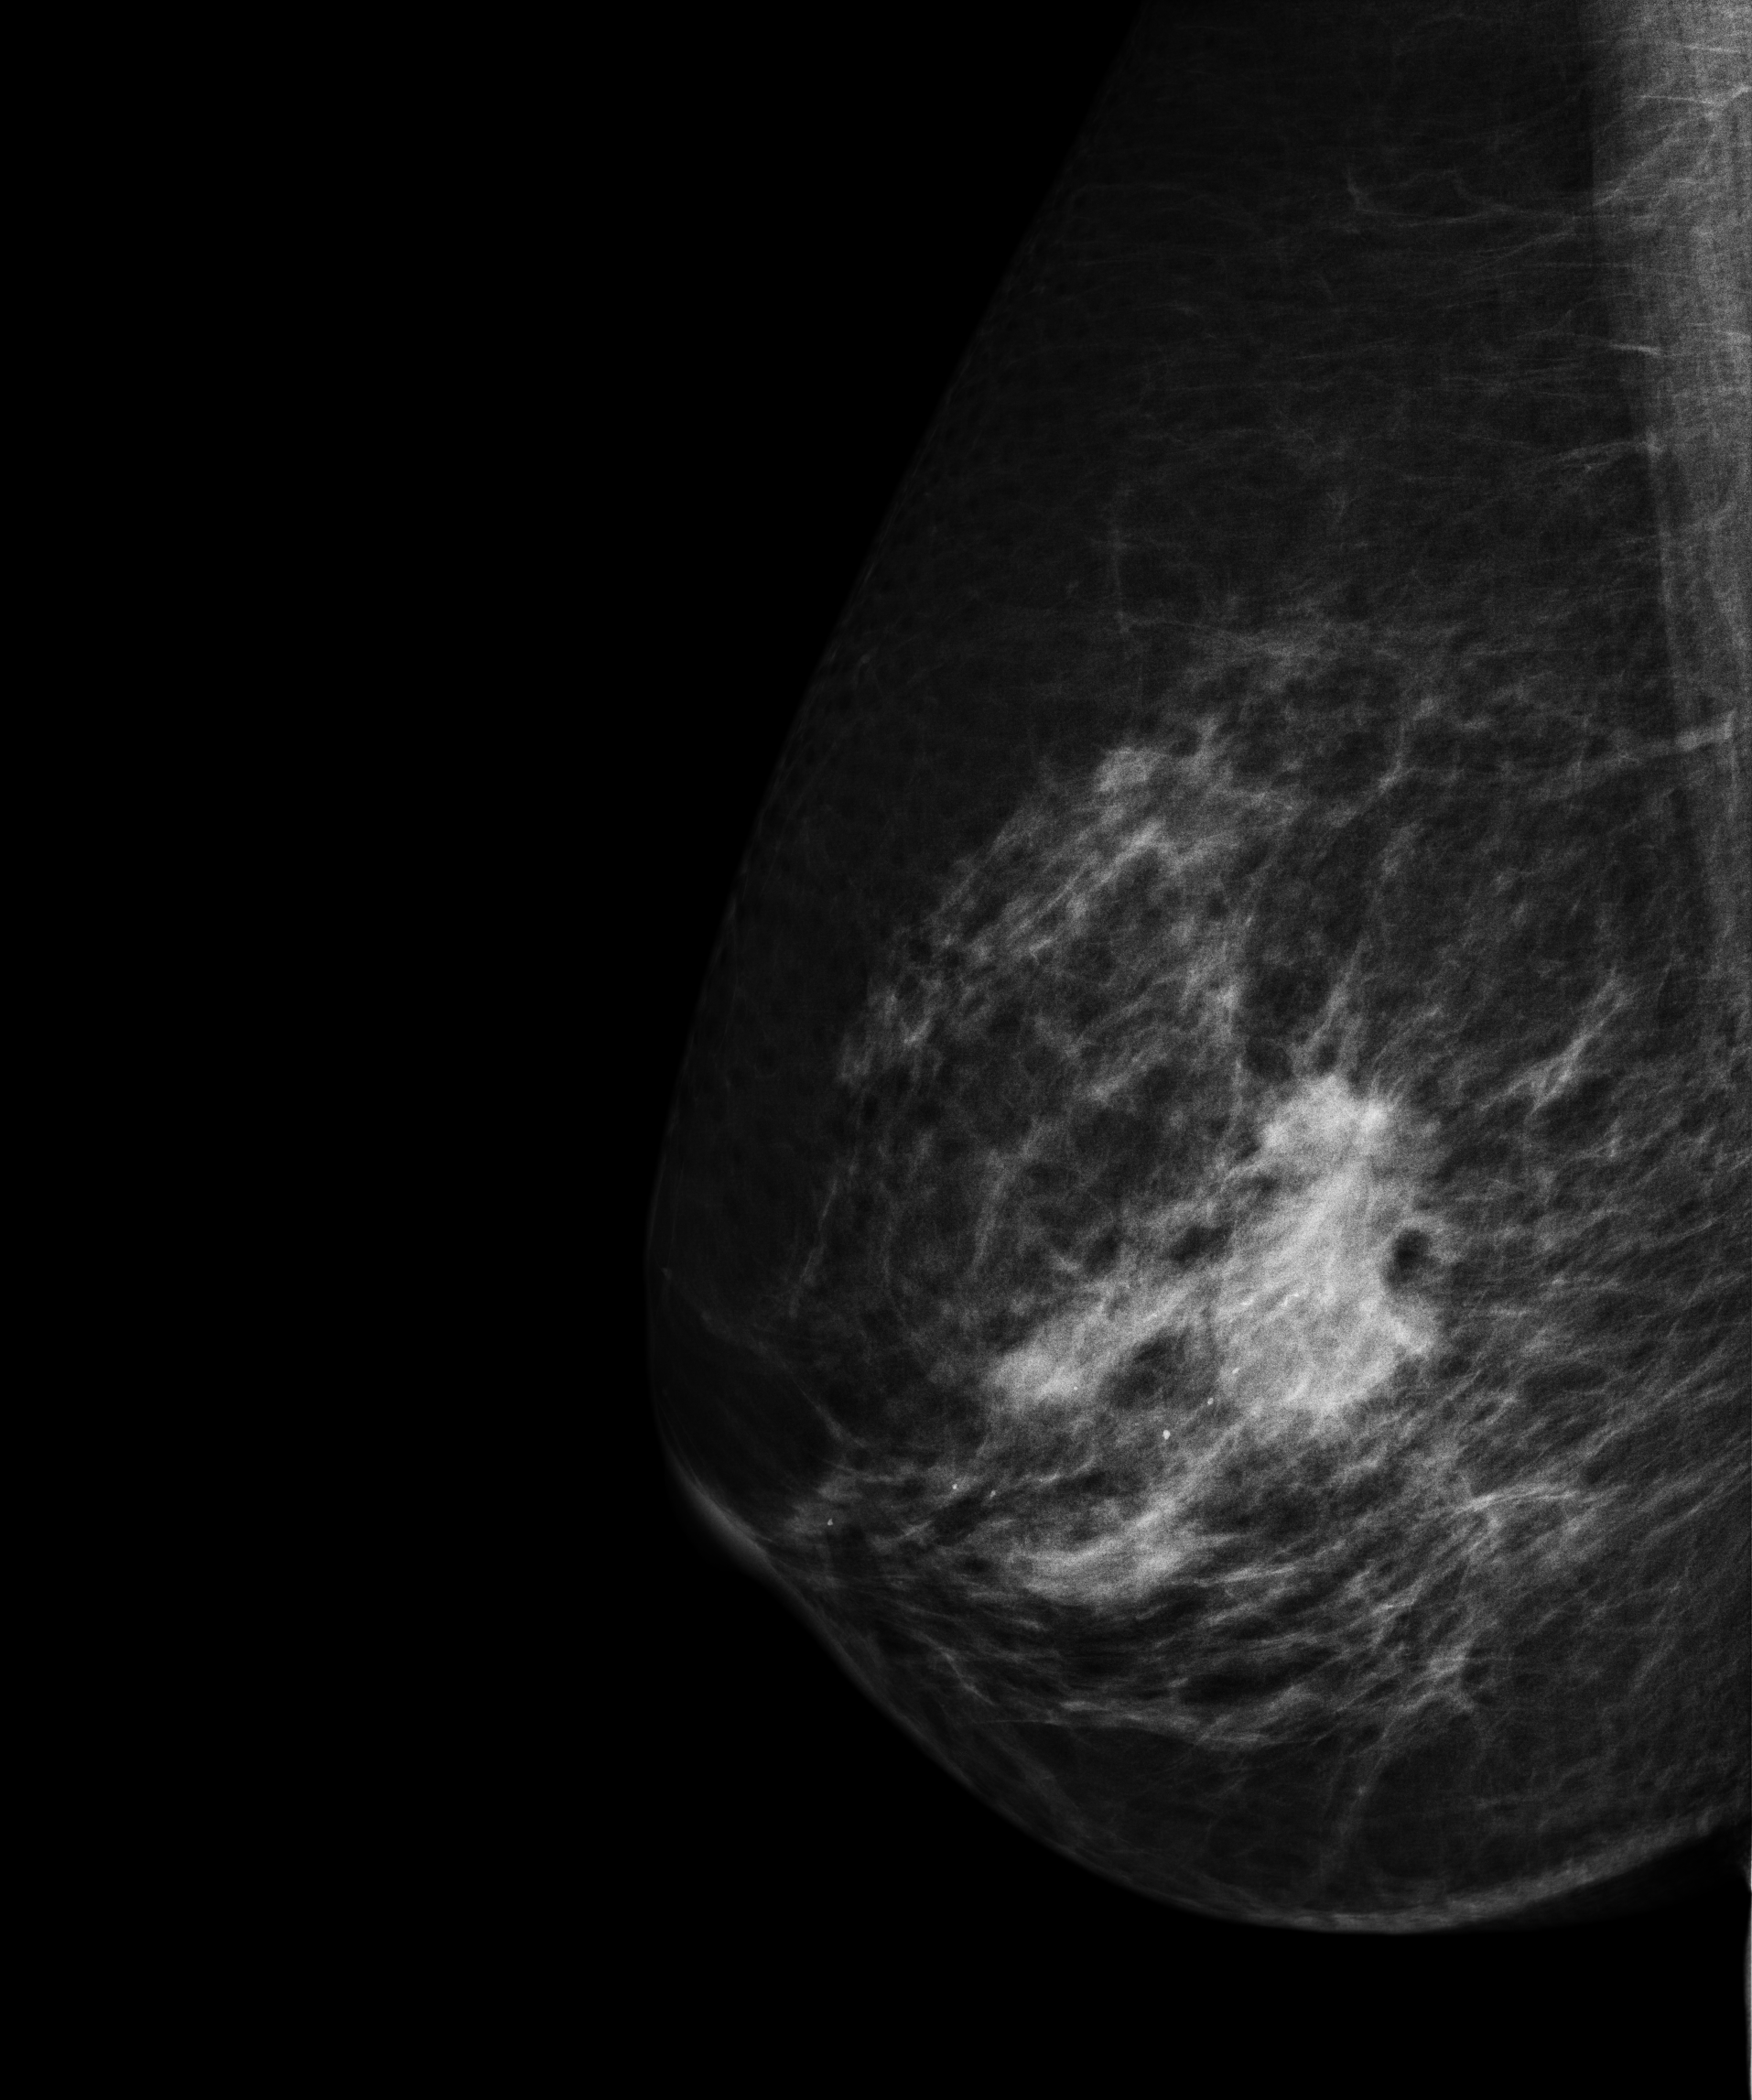
Mammogram, right breast, medio-lateral oblique view. 68 y/o patient.
This breast has a mass and calcifications, histologically confirmed malignant. Molecular subtype: HER2-enriched.